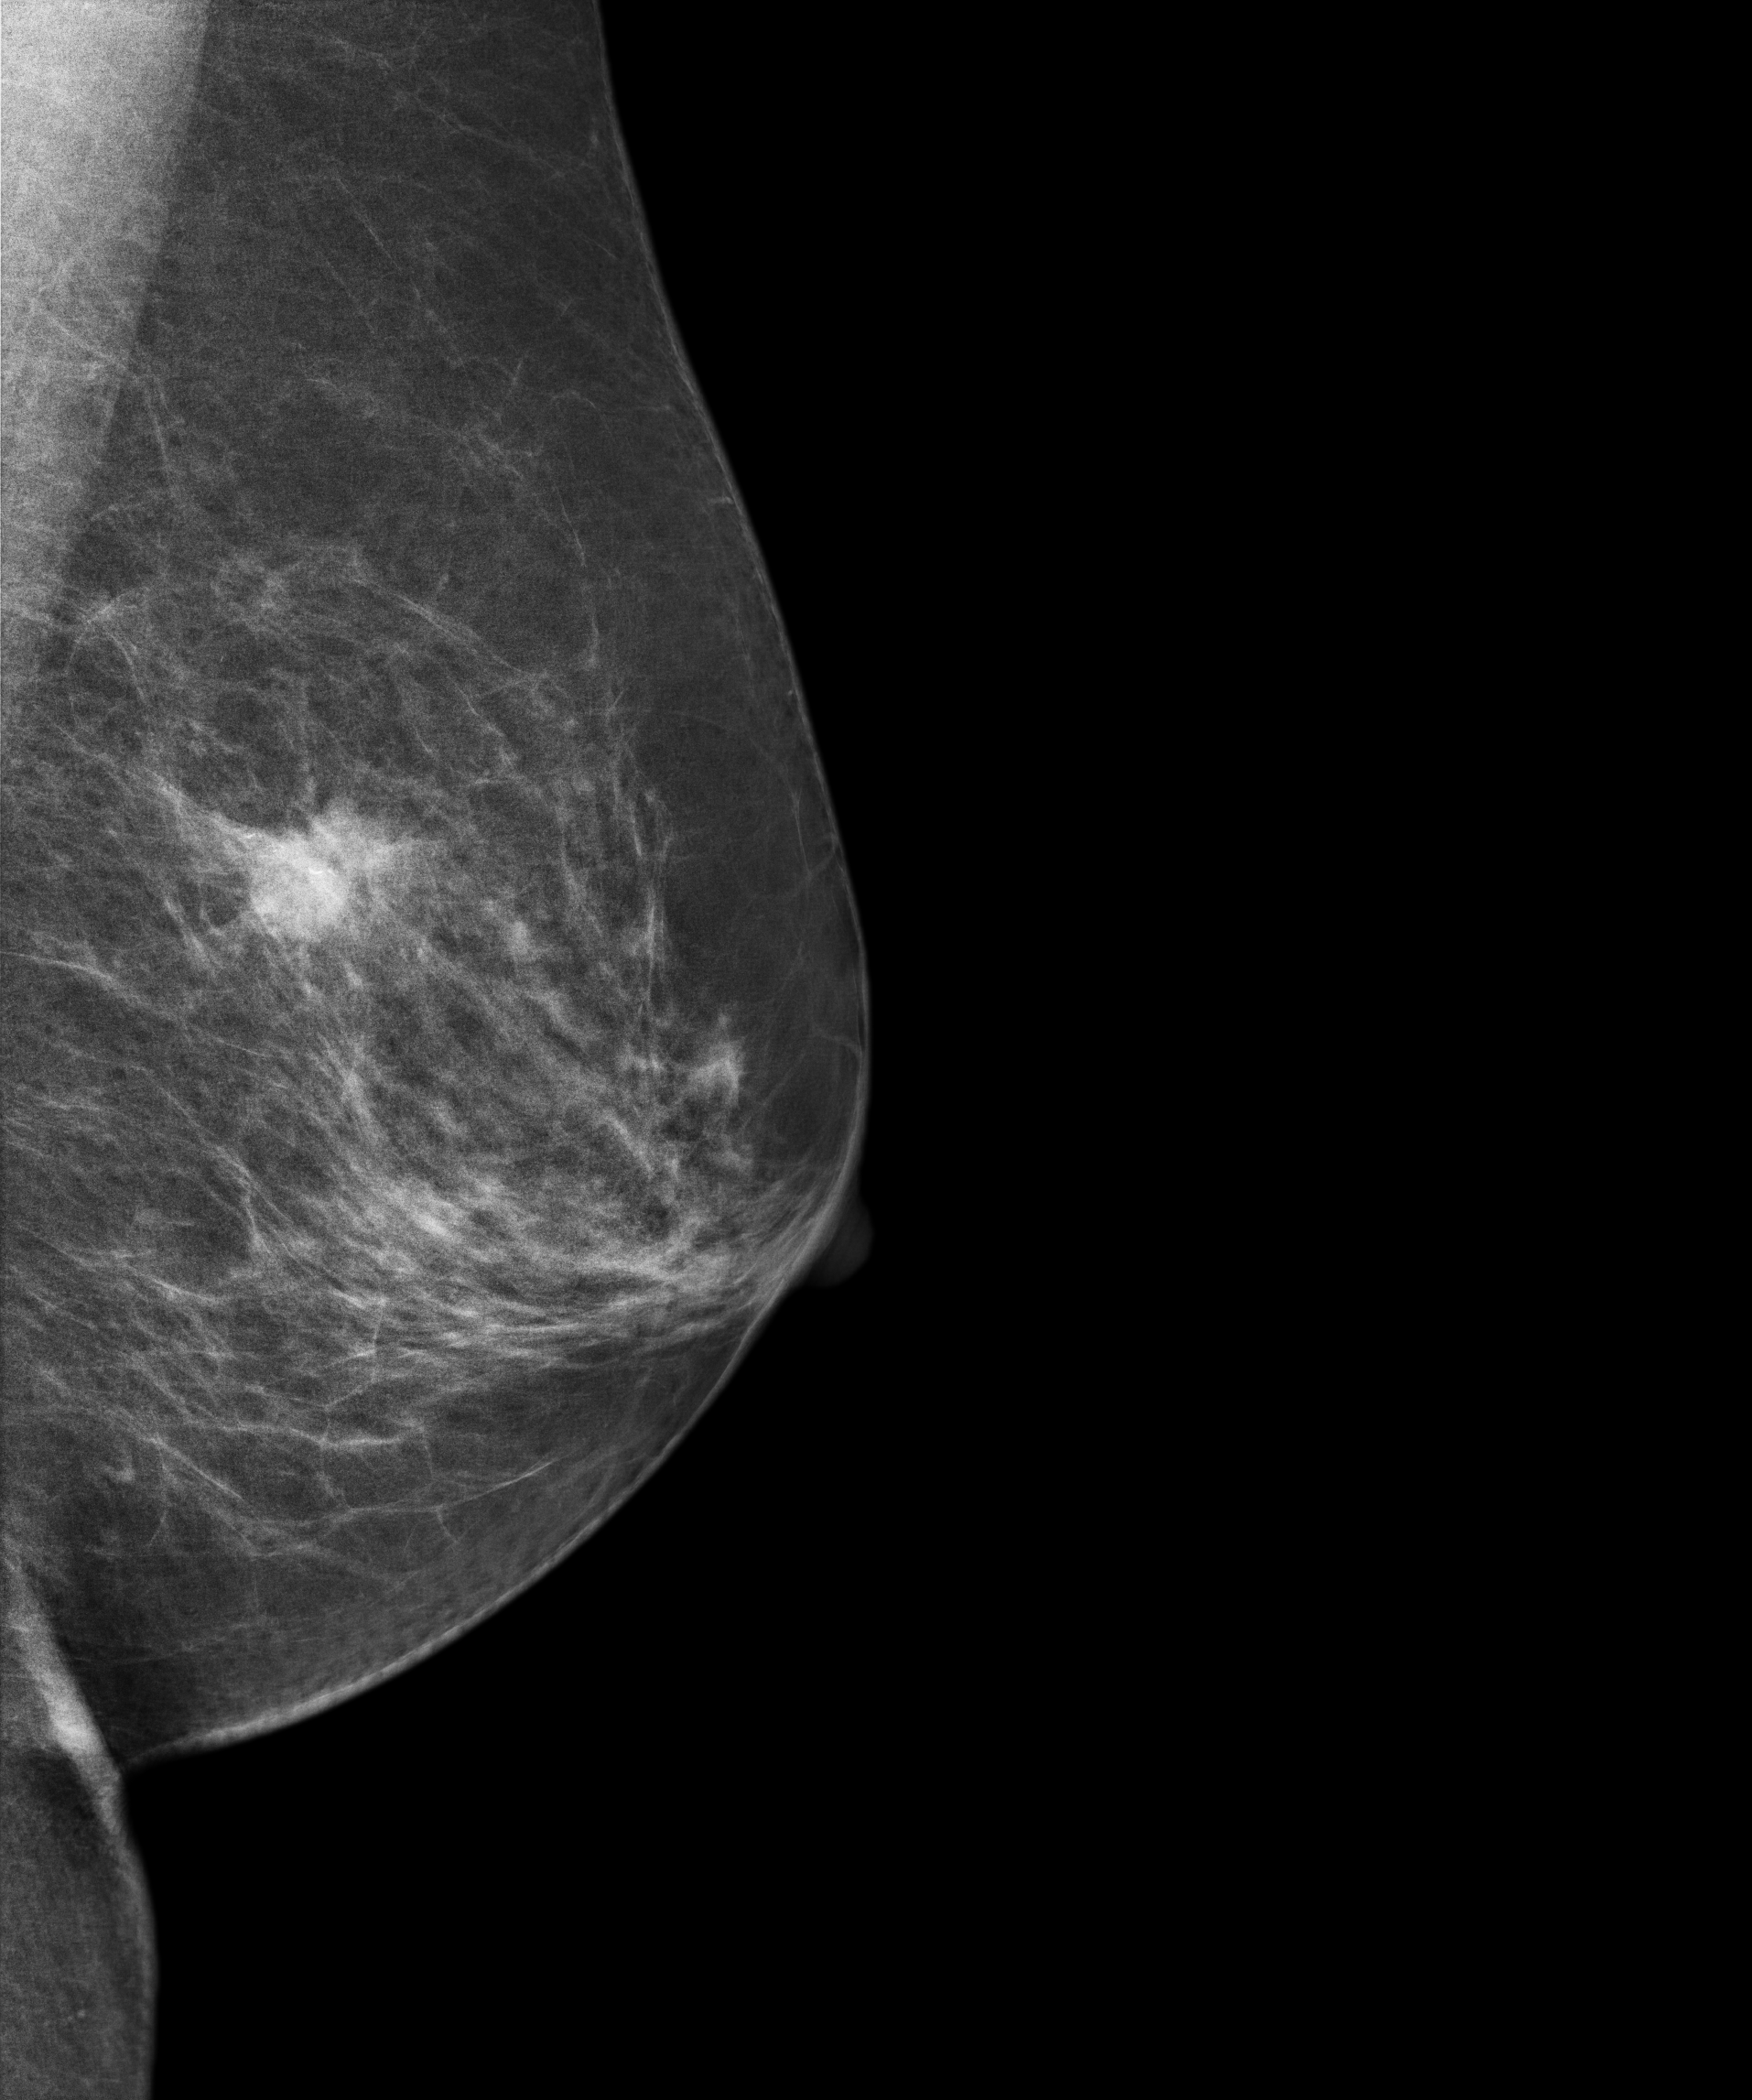
Digital mammography. Left breast, medio-lateral oblique projection. 63-year-old patient.
This breast has a mass and calcifications, histologically confirmed malignant. Molecular subtype: luminal A.